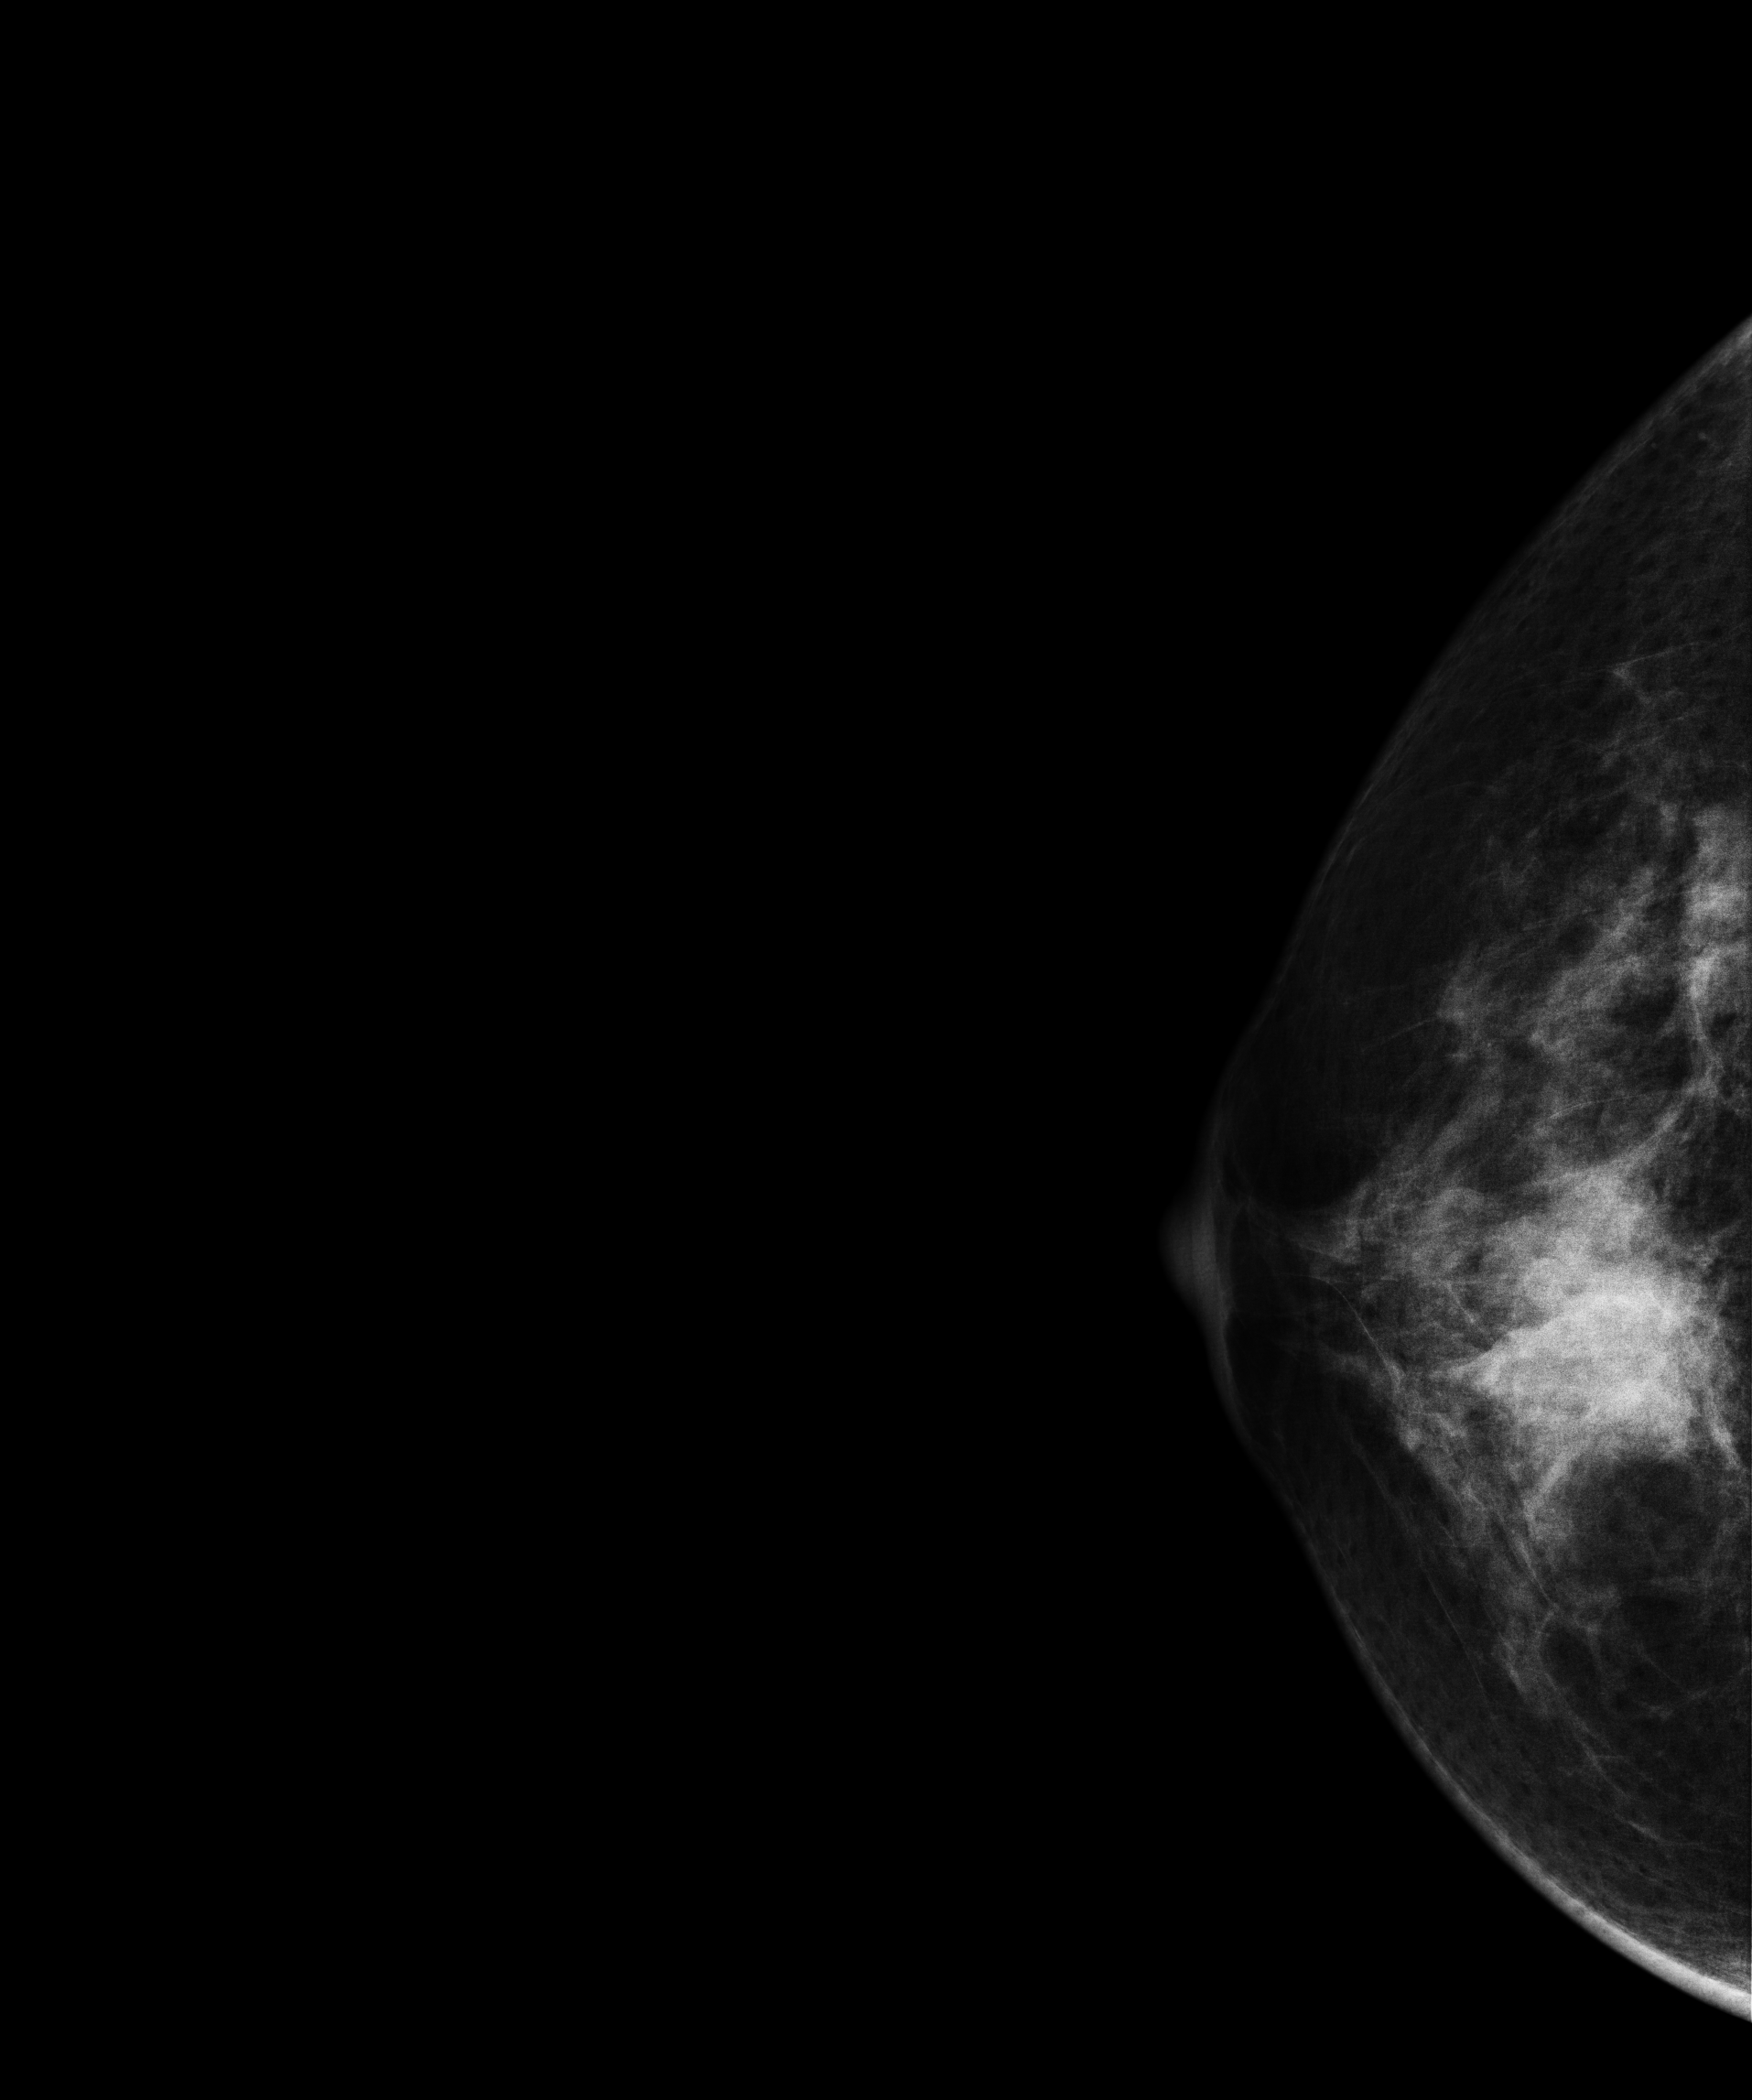
Cranio-caudal mammogram of the right breast. 43 y/o patient.
This breast has a mass, biopsy-confirmed malignant.